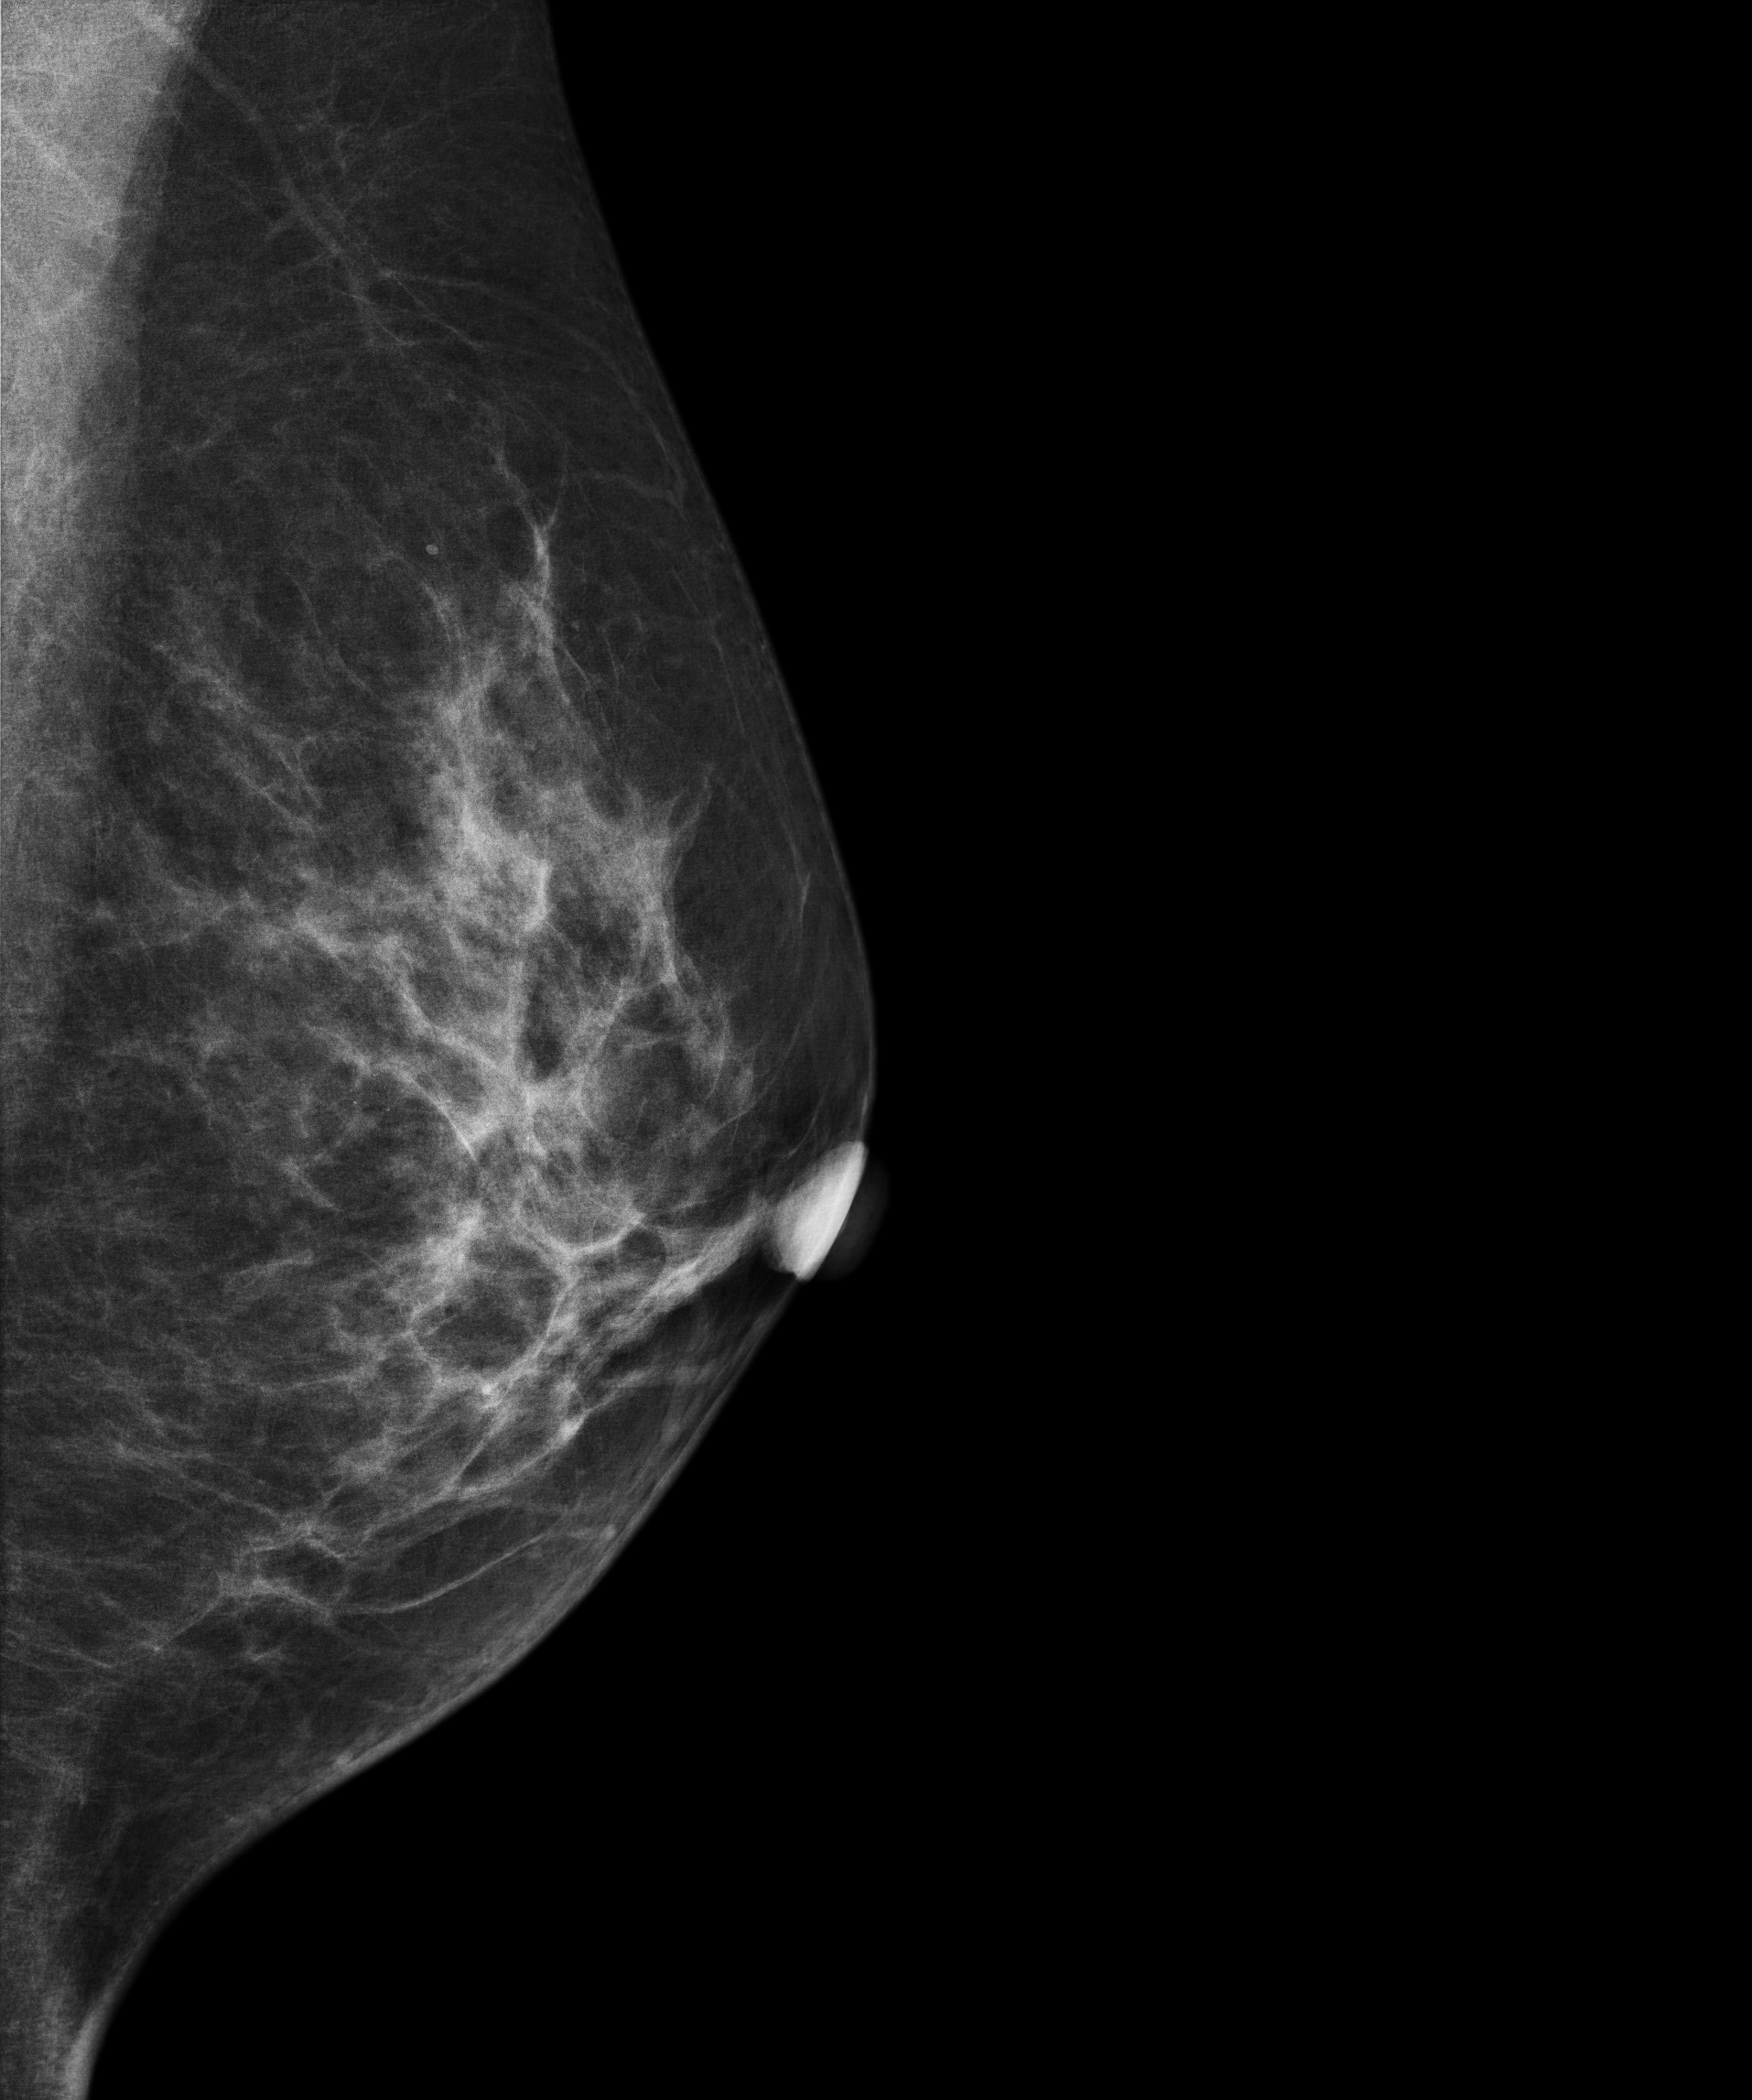
Mammogram, left breast, MLO view. 50 y/o patient.
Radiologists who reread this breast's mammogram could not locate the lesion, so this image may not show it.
This breast has a mass and calcifications, histologically confirmed malignant. Molecular subtype: triple-negative.